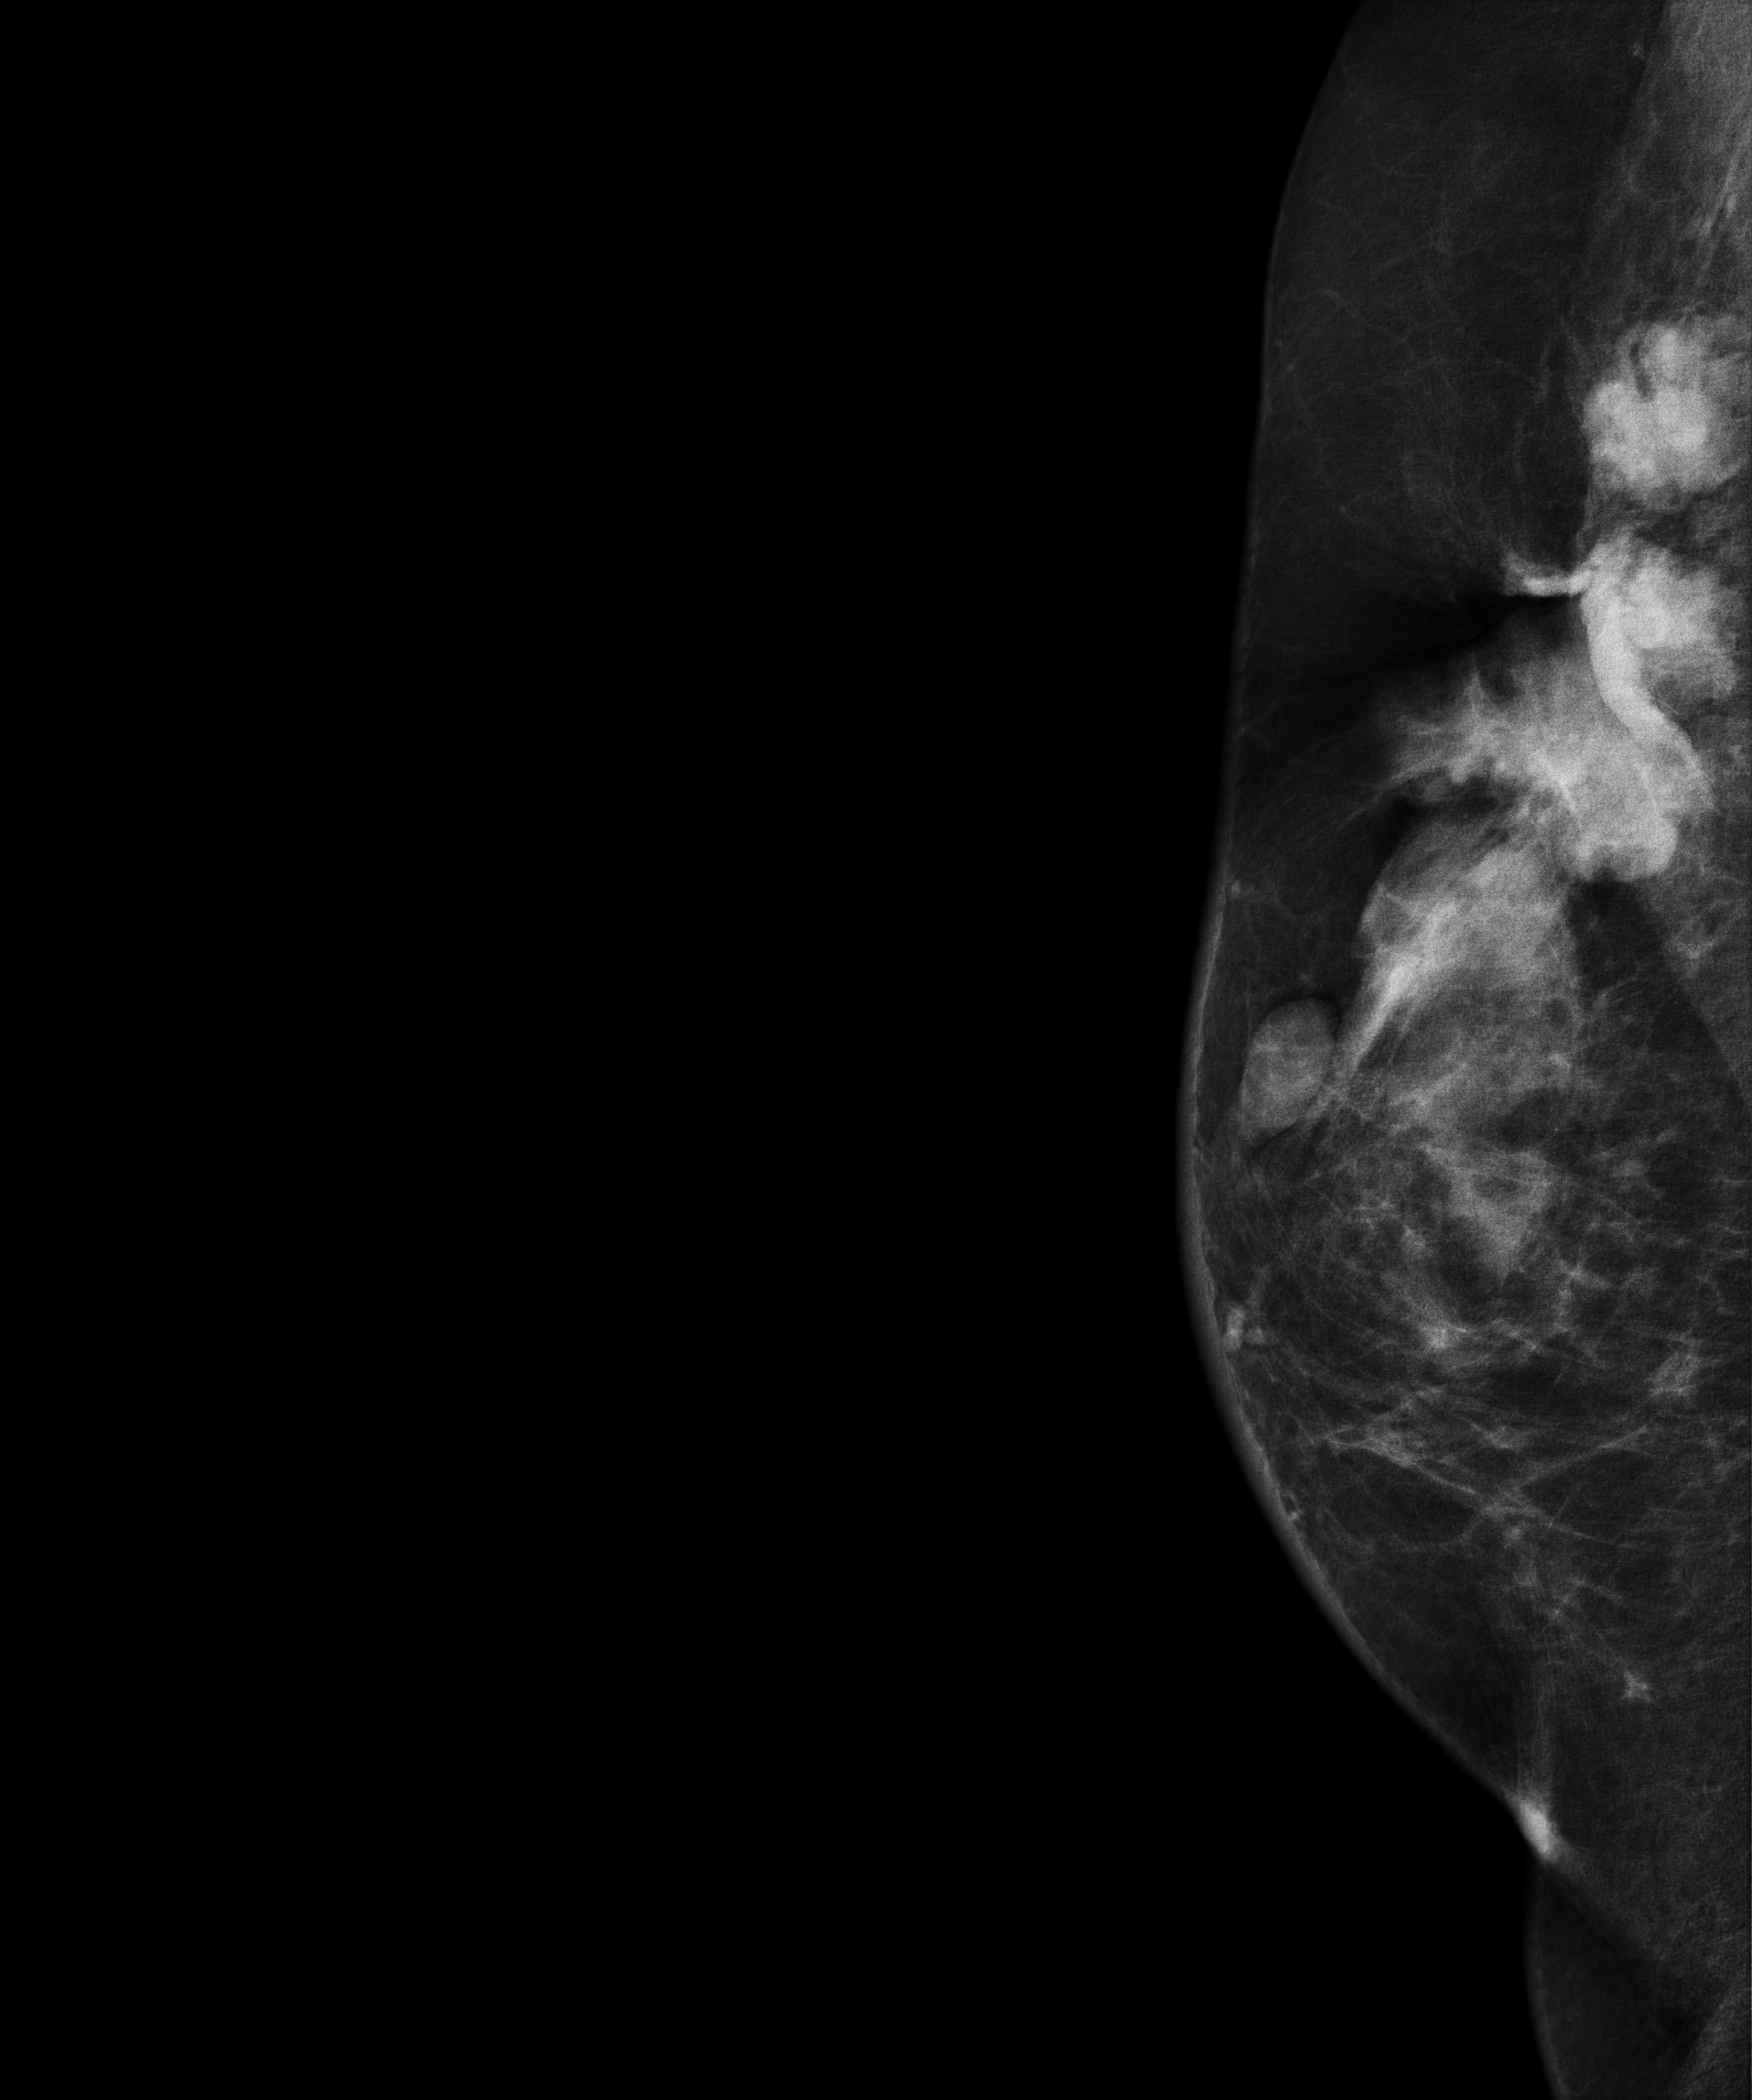
Digital mammography. Right breast, MLO projection. 75-year-old patient.
This breast has a mass, pathology-confirmed malignant. Molecular subtype: luminal A.